Mammogram, left breast, CC view. Patient age 43.
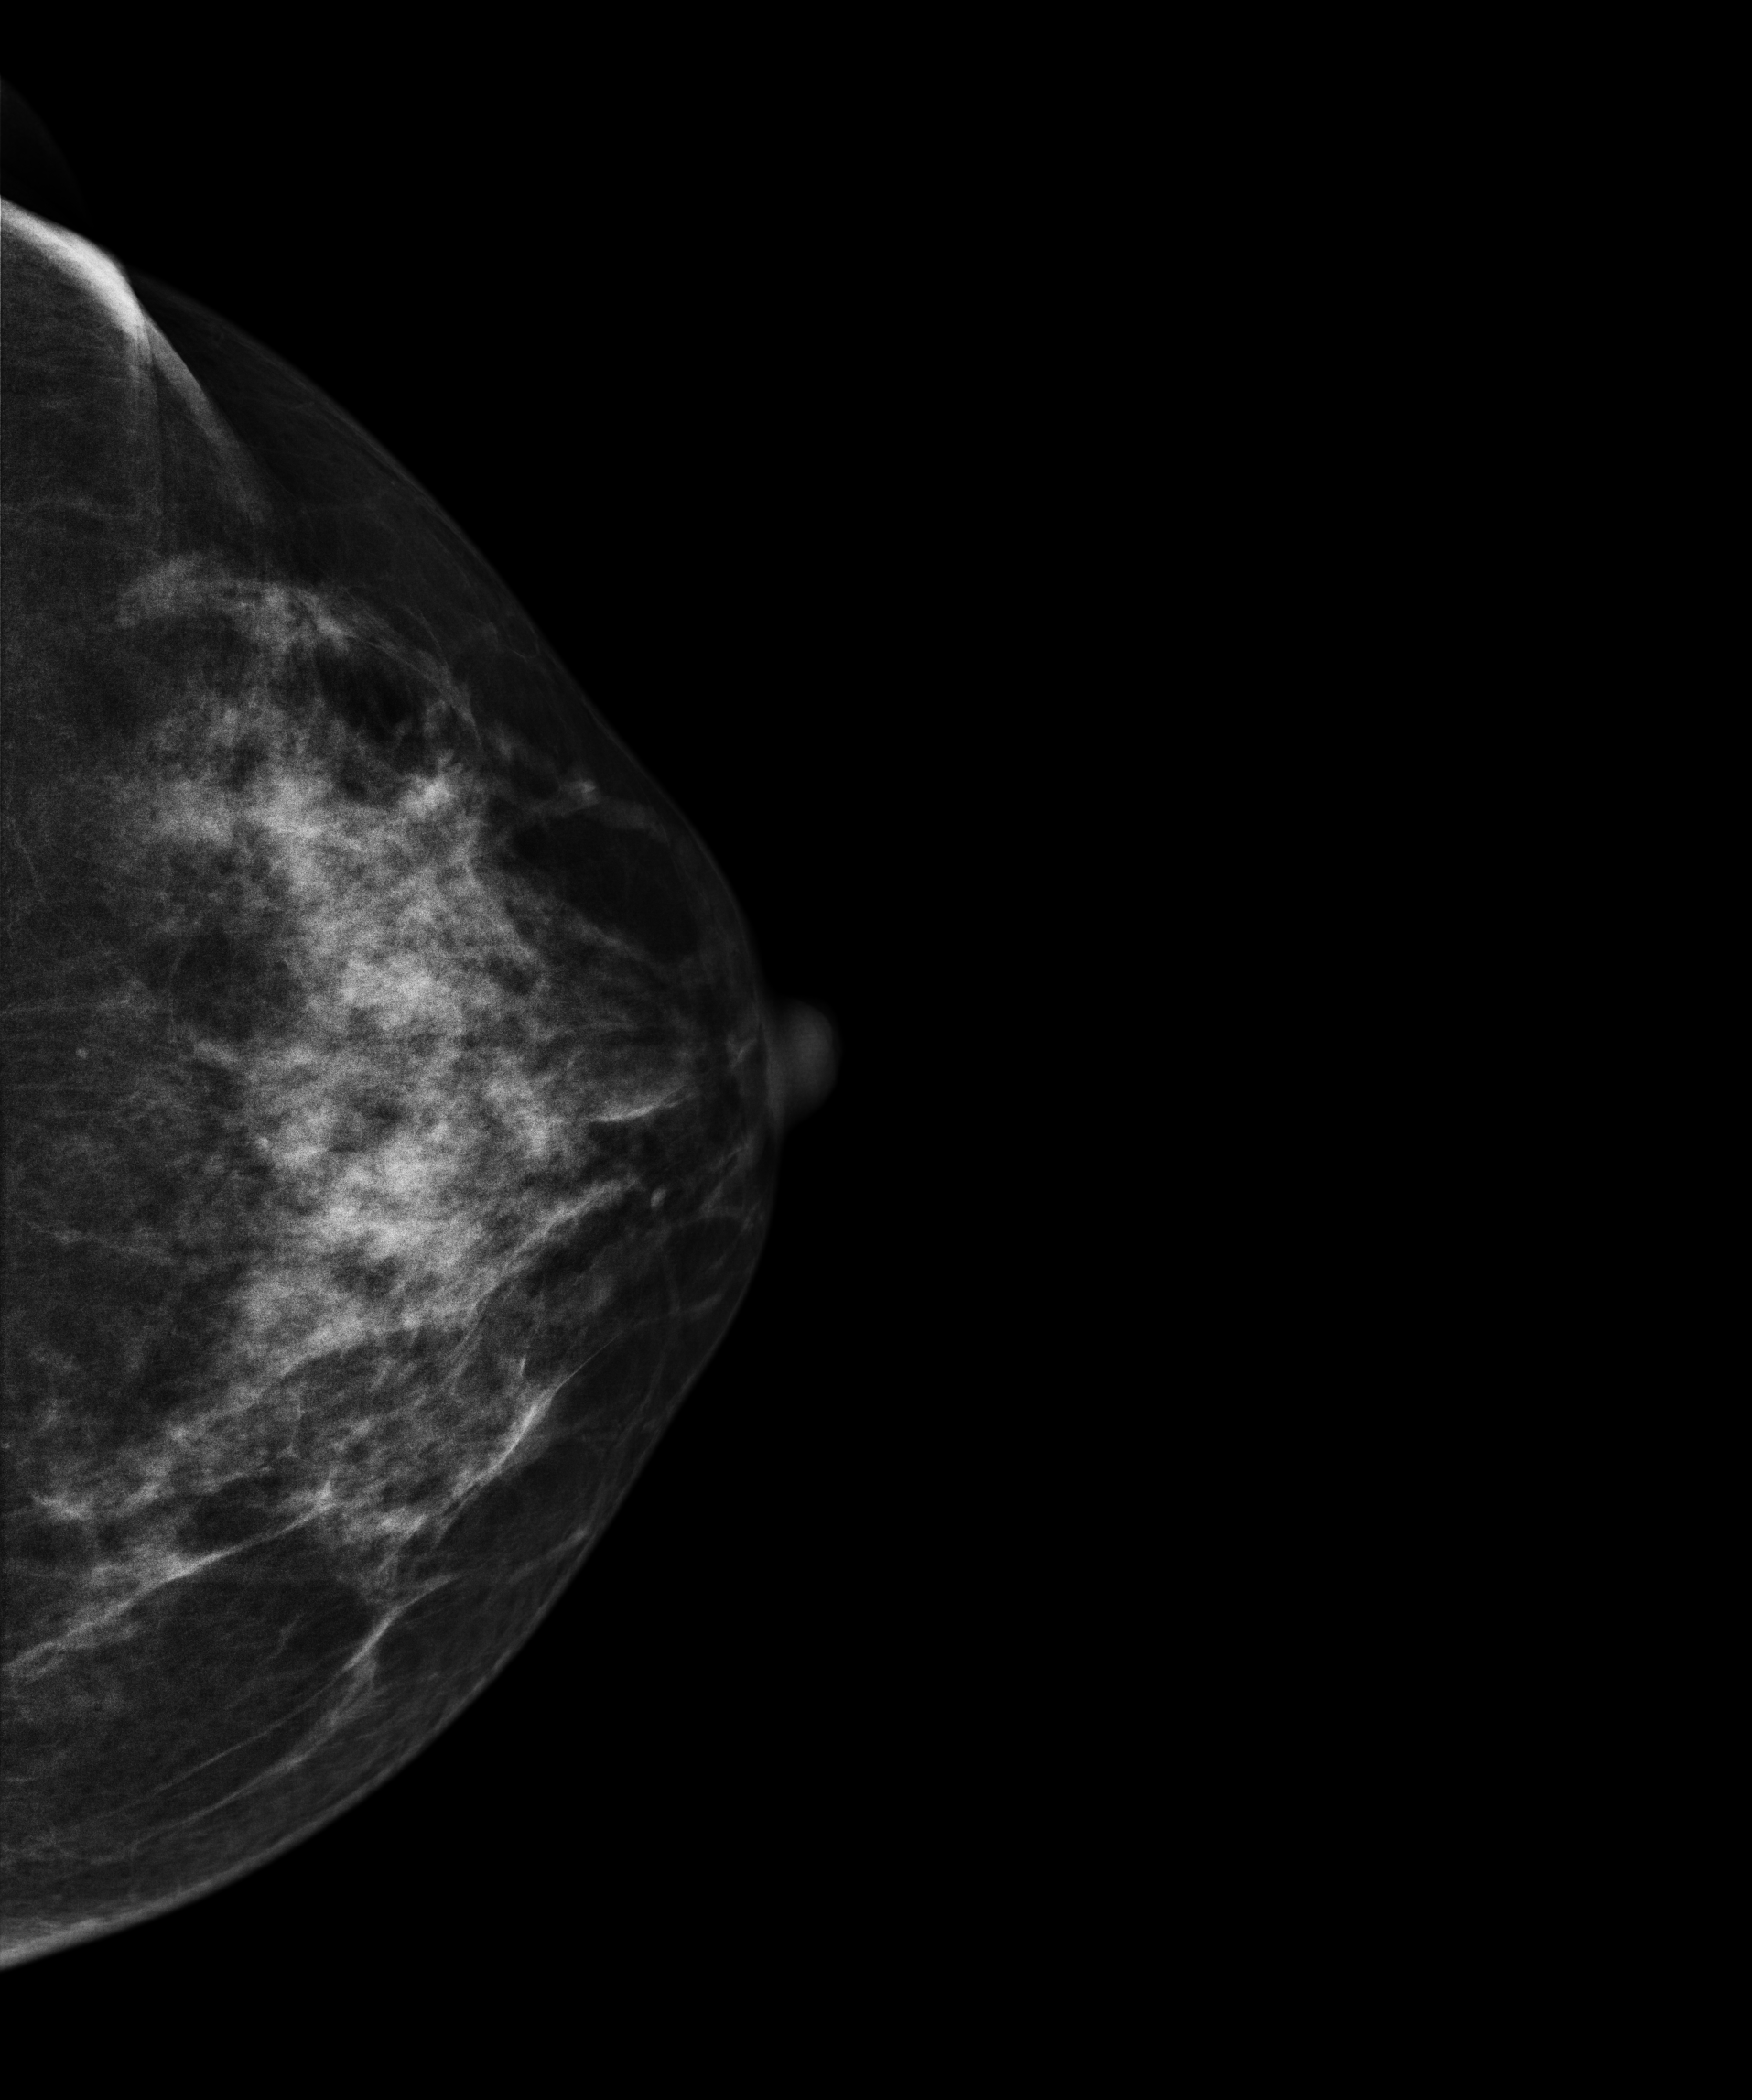
Contralateral breast — no documented abnormality on this side.